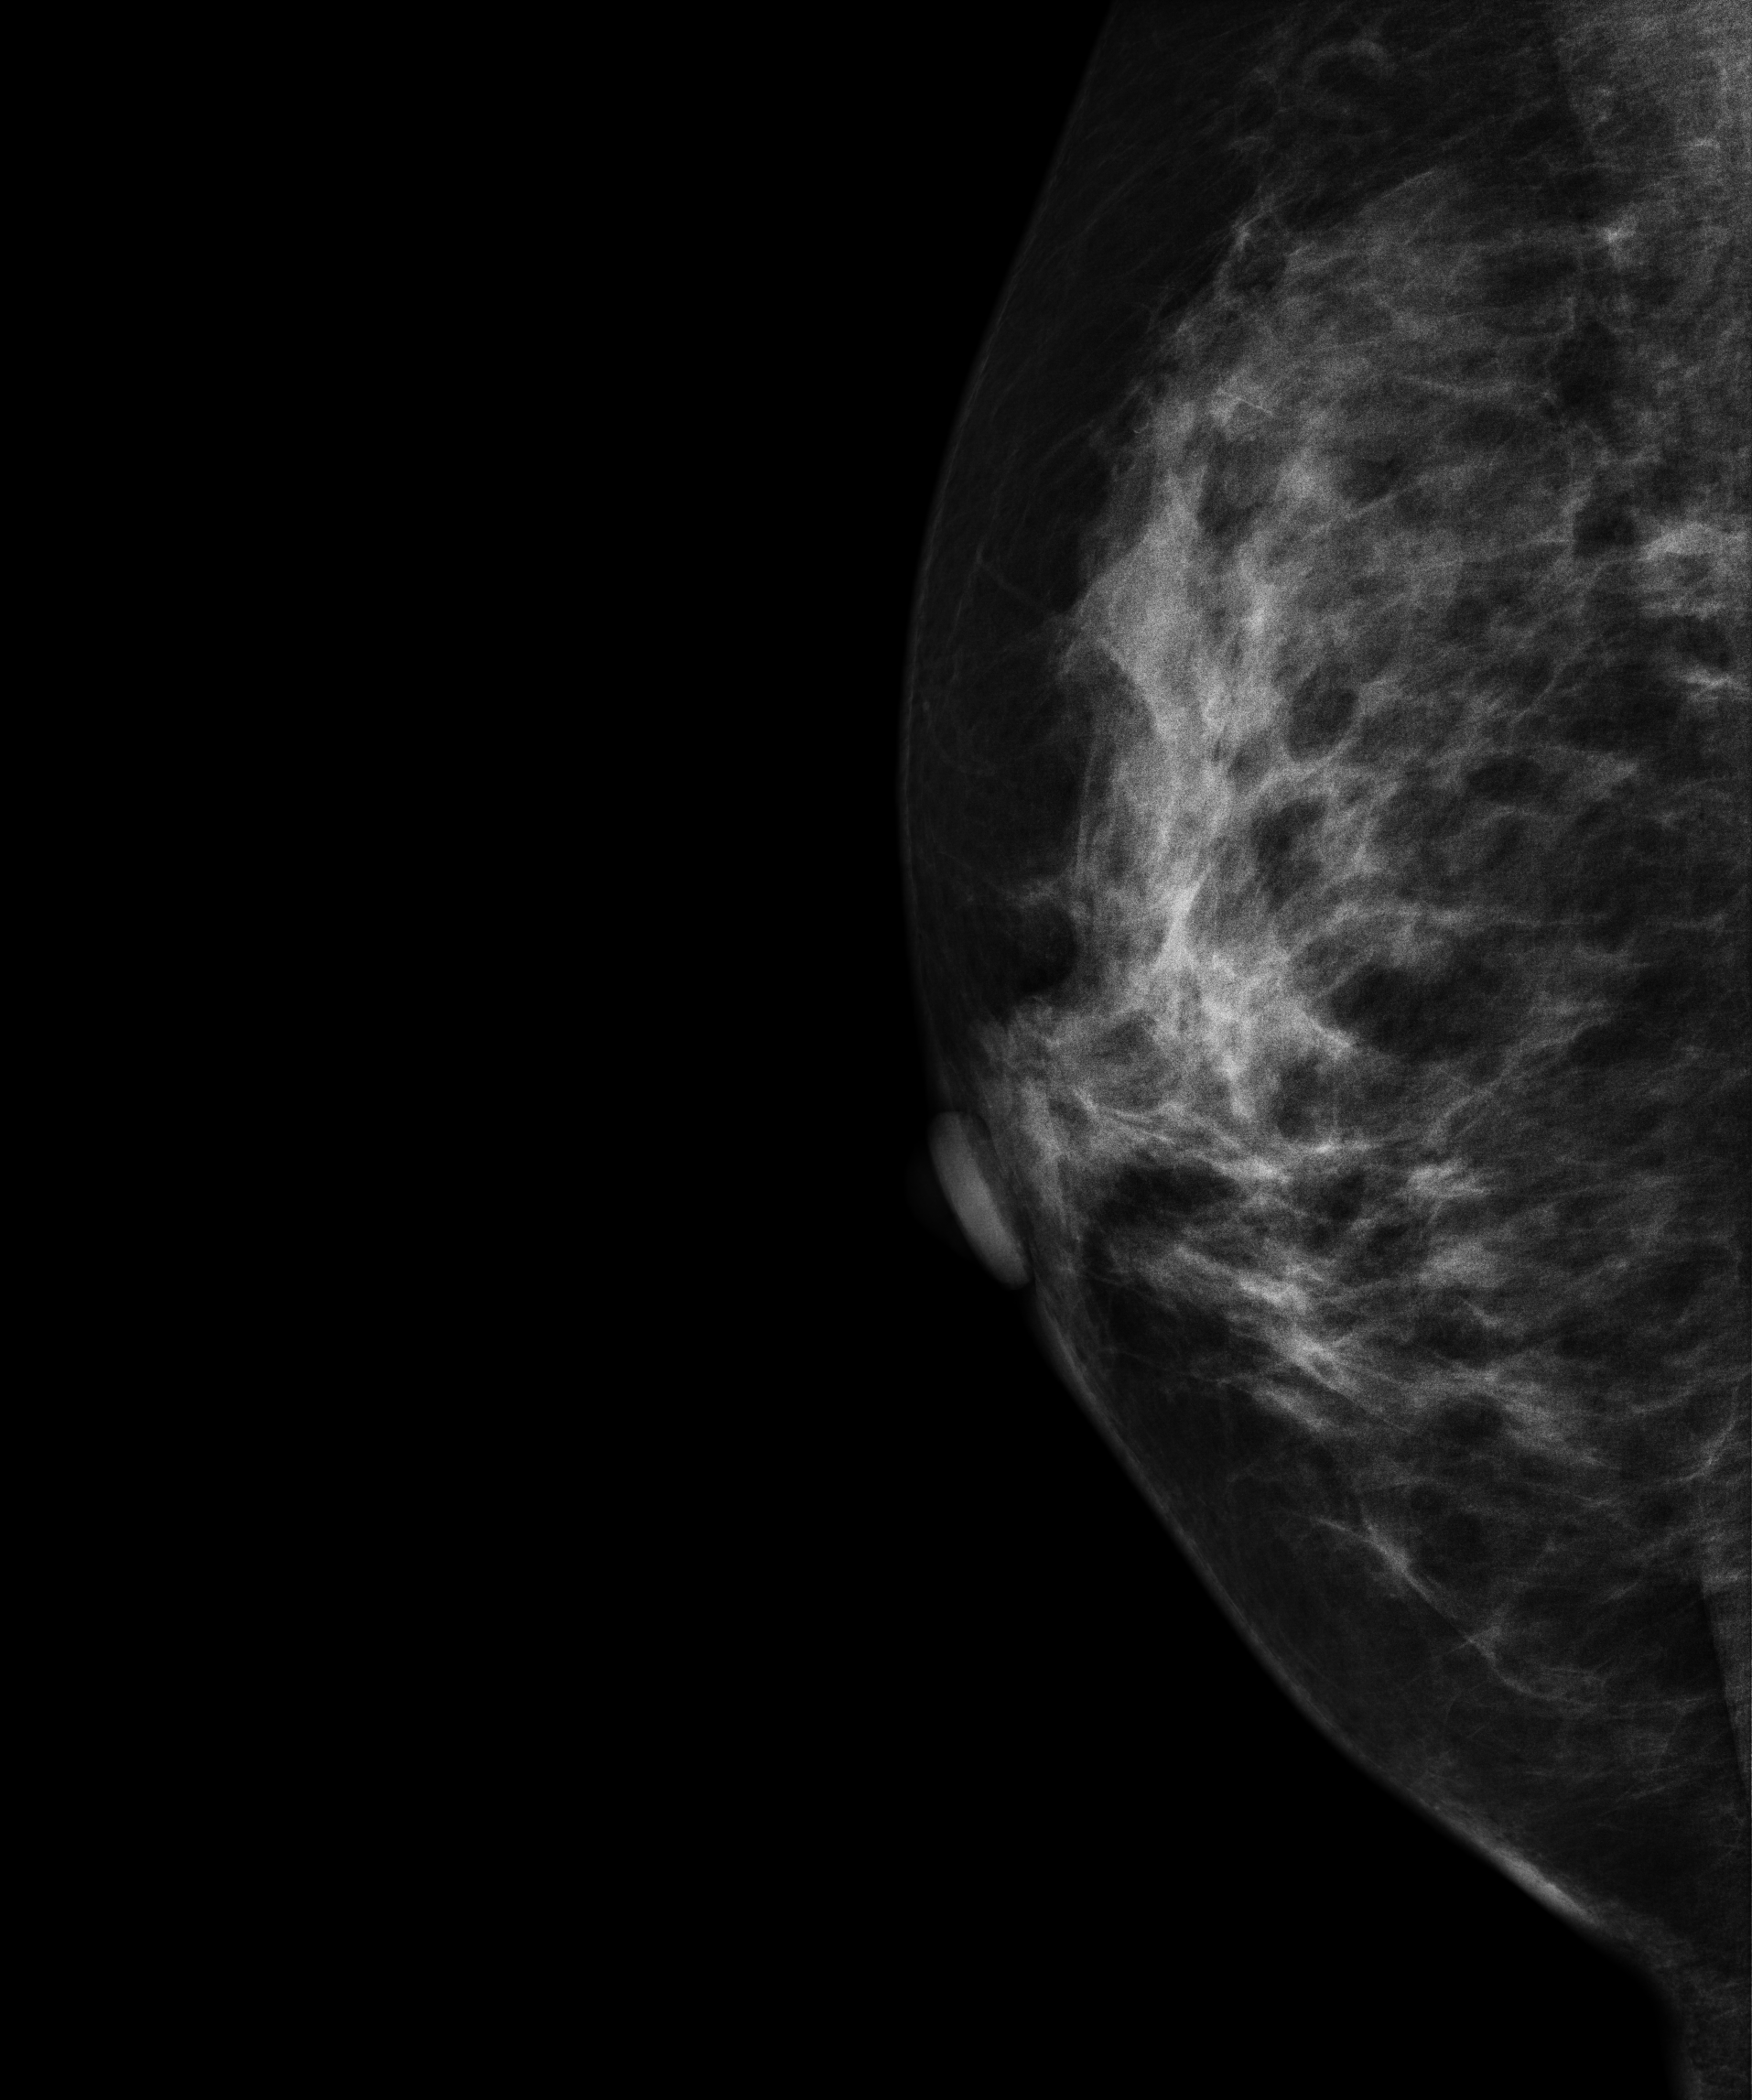
Right-breast mammogram, medio-lateral oblique. 51 y/o patient.
This breast has a mass, pathology-confirmed malignant.